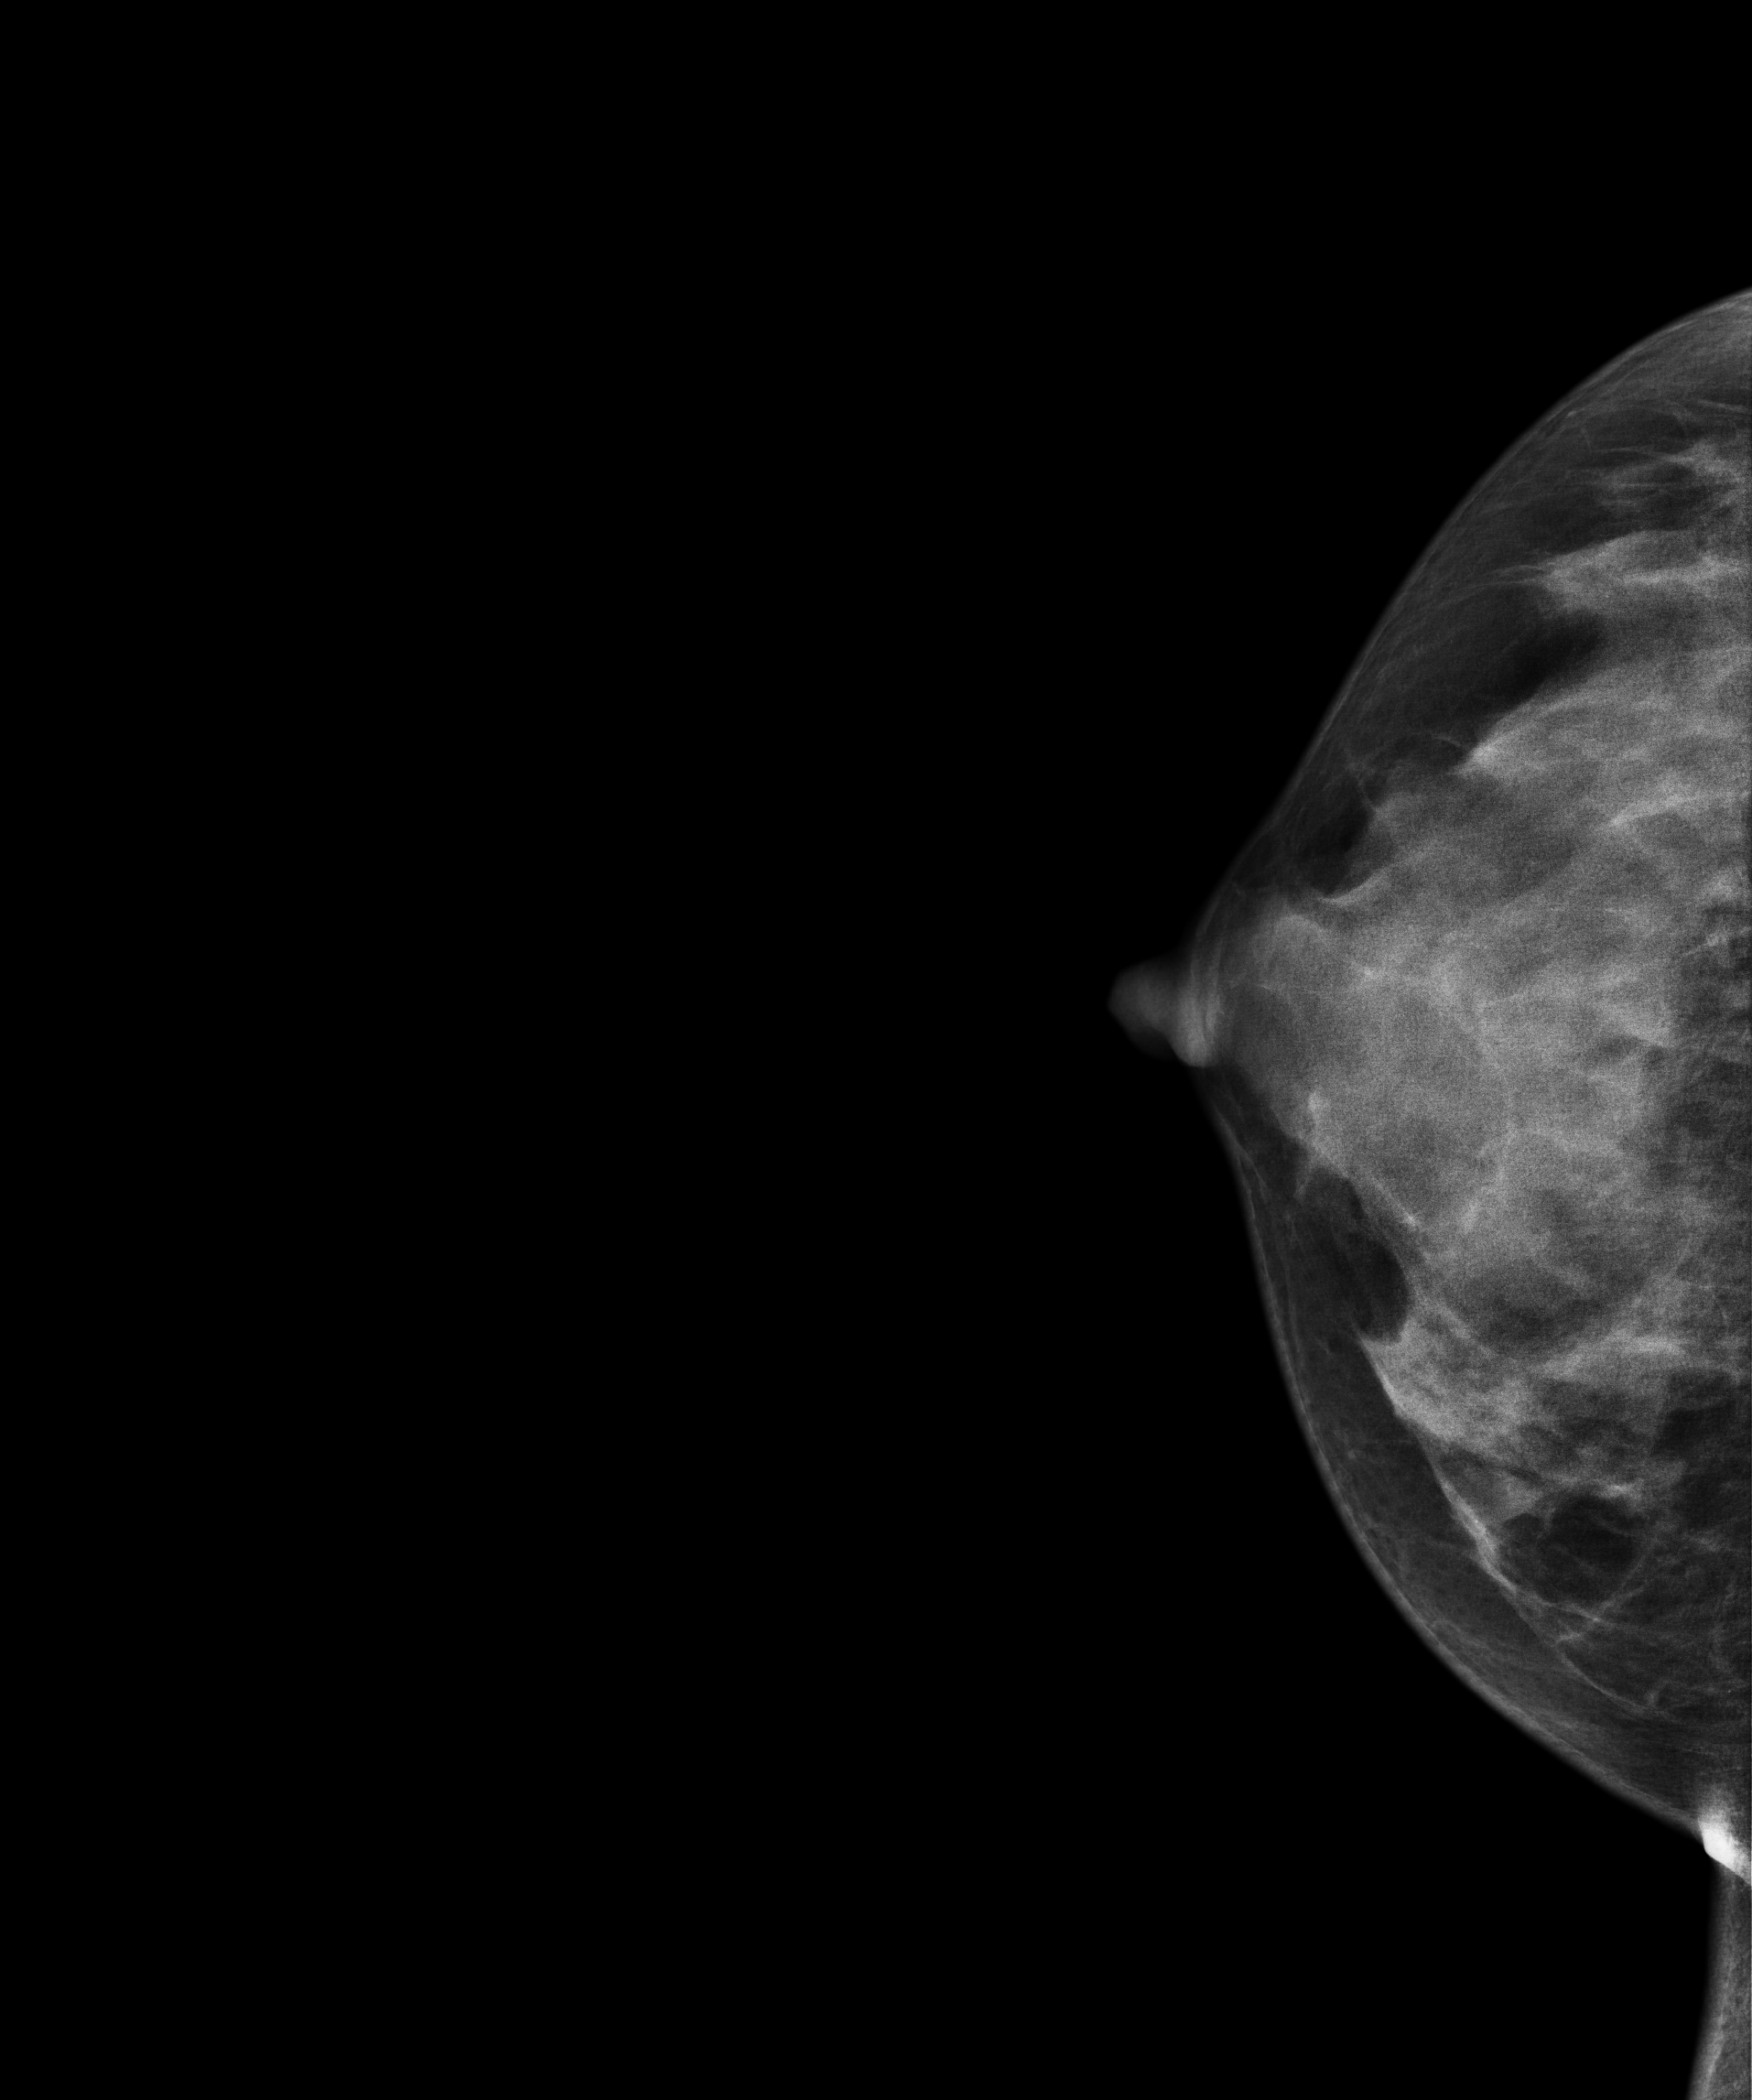
Digital mammography. Right breast, CC projection. 34 y/o patient.
Contralateral breast — no documented abnormality on this side.